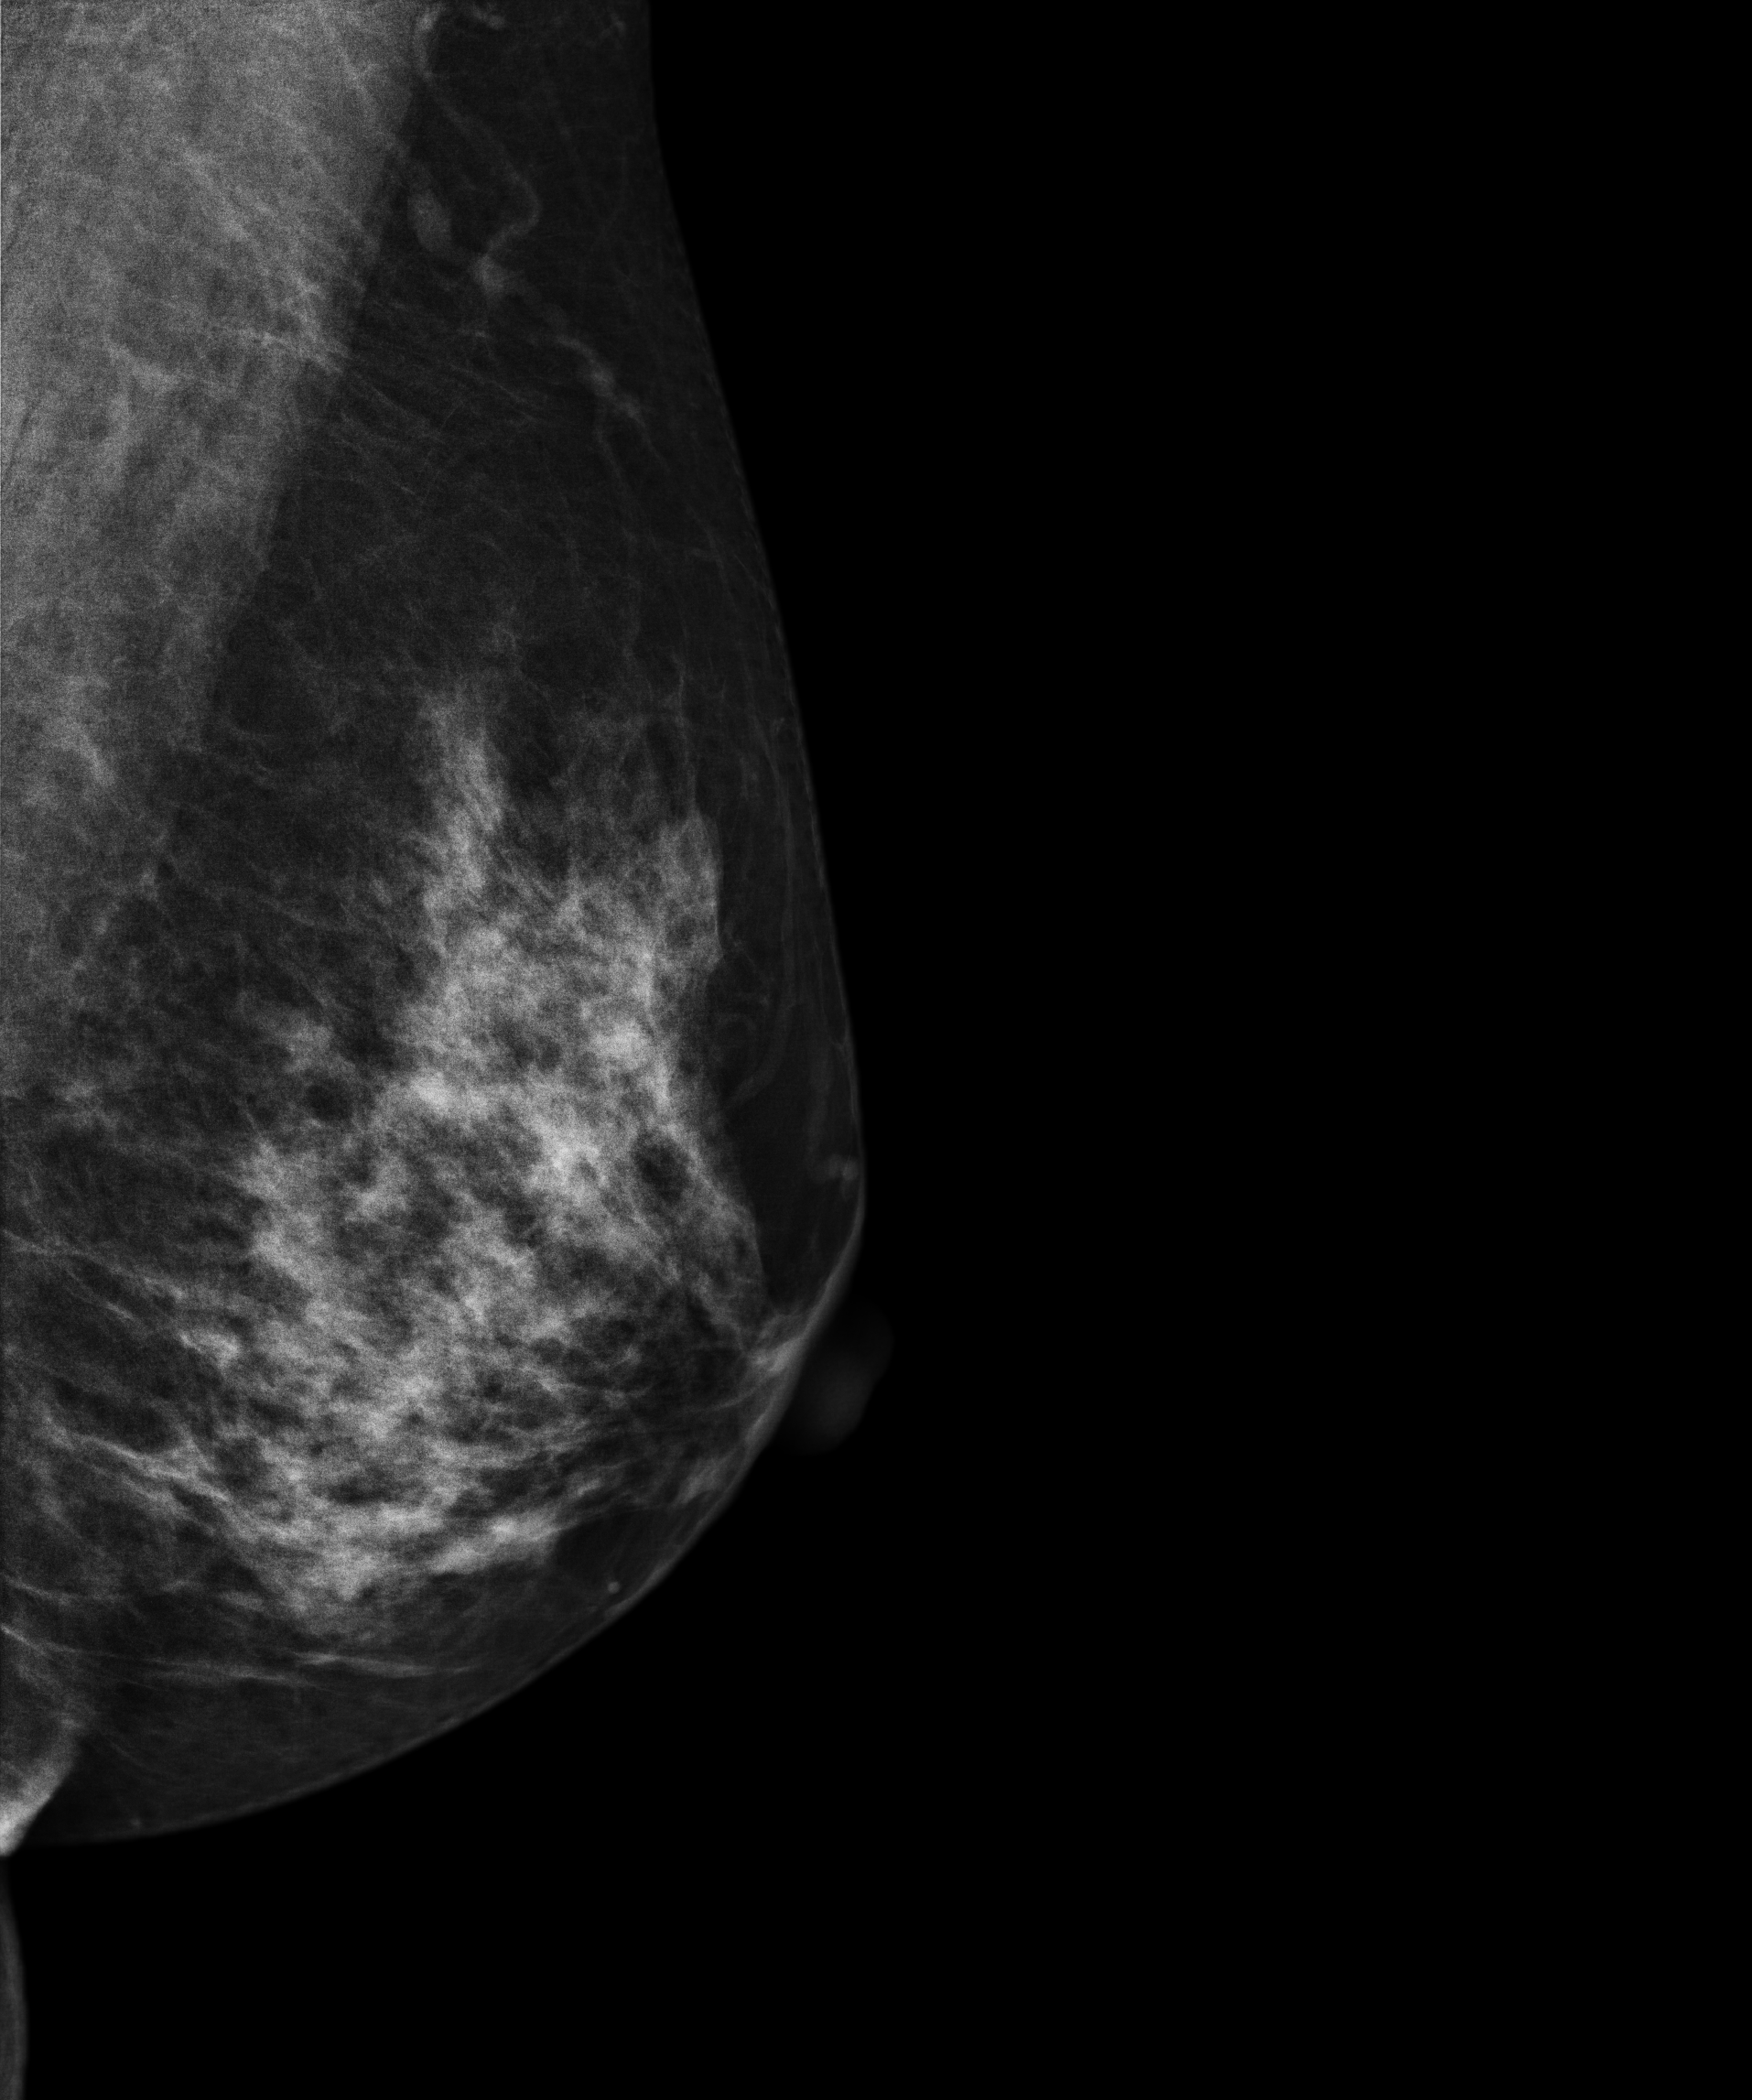
Mammogram, left breast, medio-lateral oblique view. Patient age 43.
Contralateral breast — no documented abnormality on this side.